Left-breast mammogram, CC. 54-year-old patient.
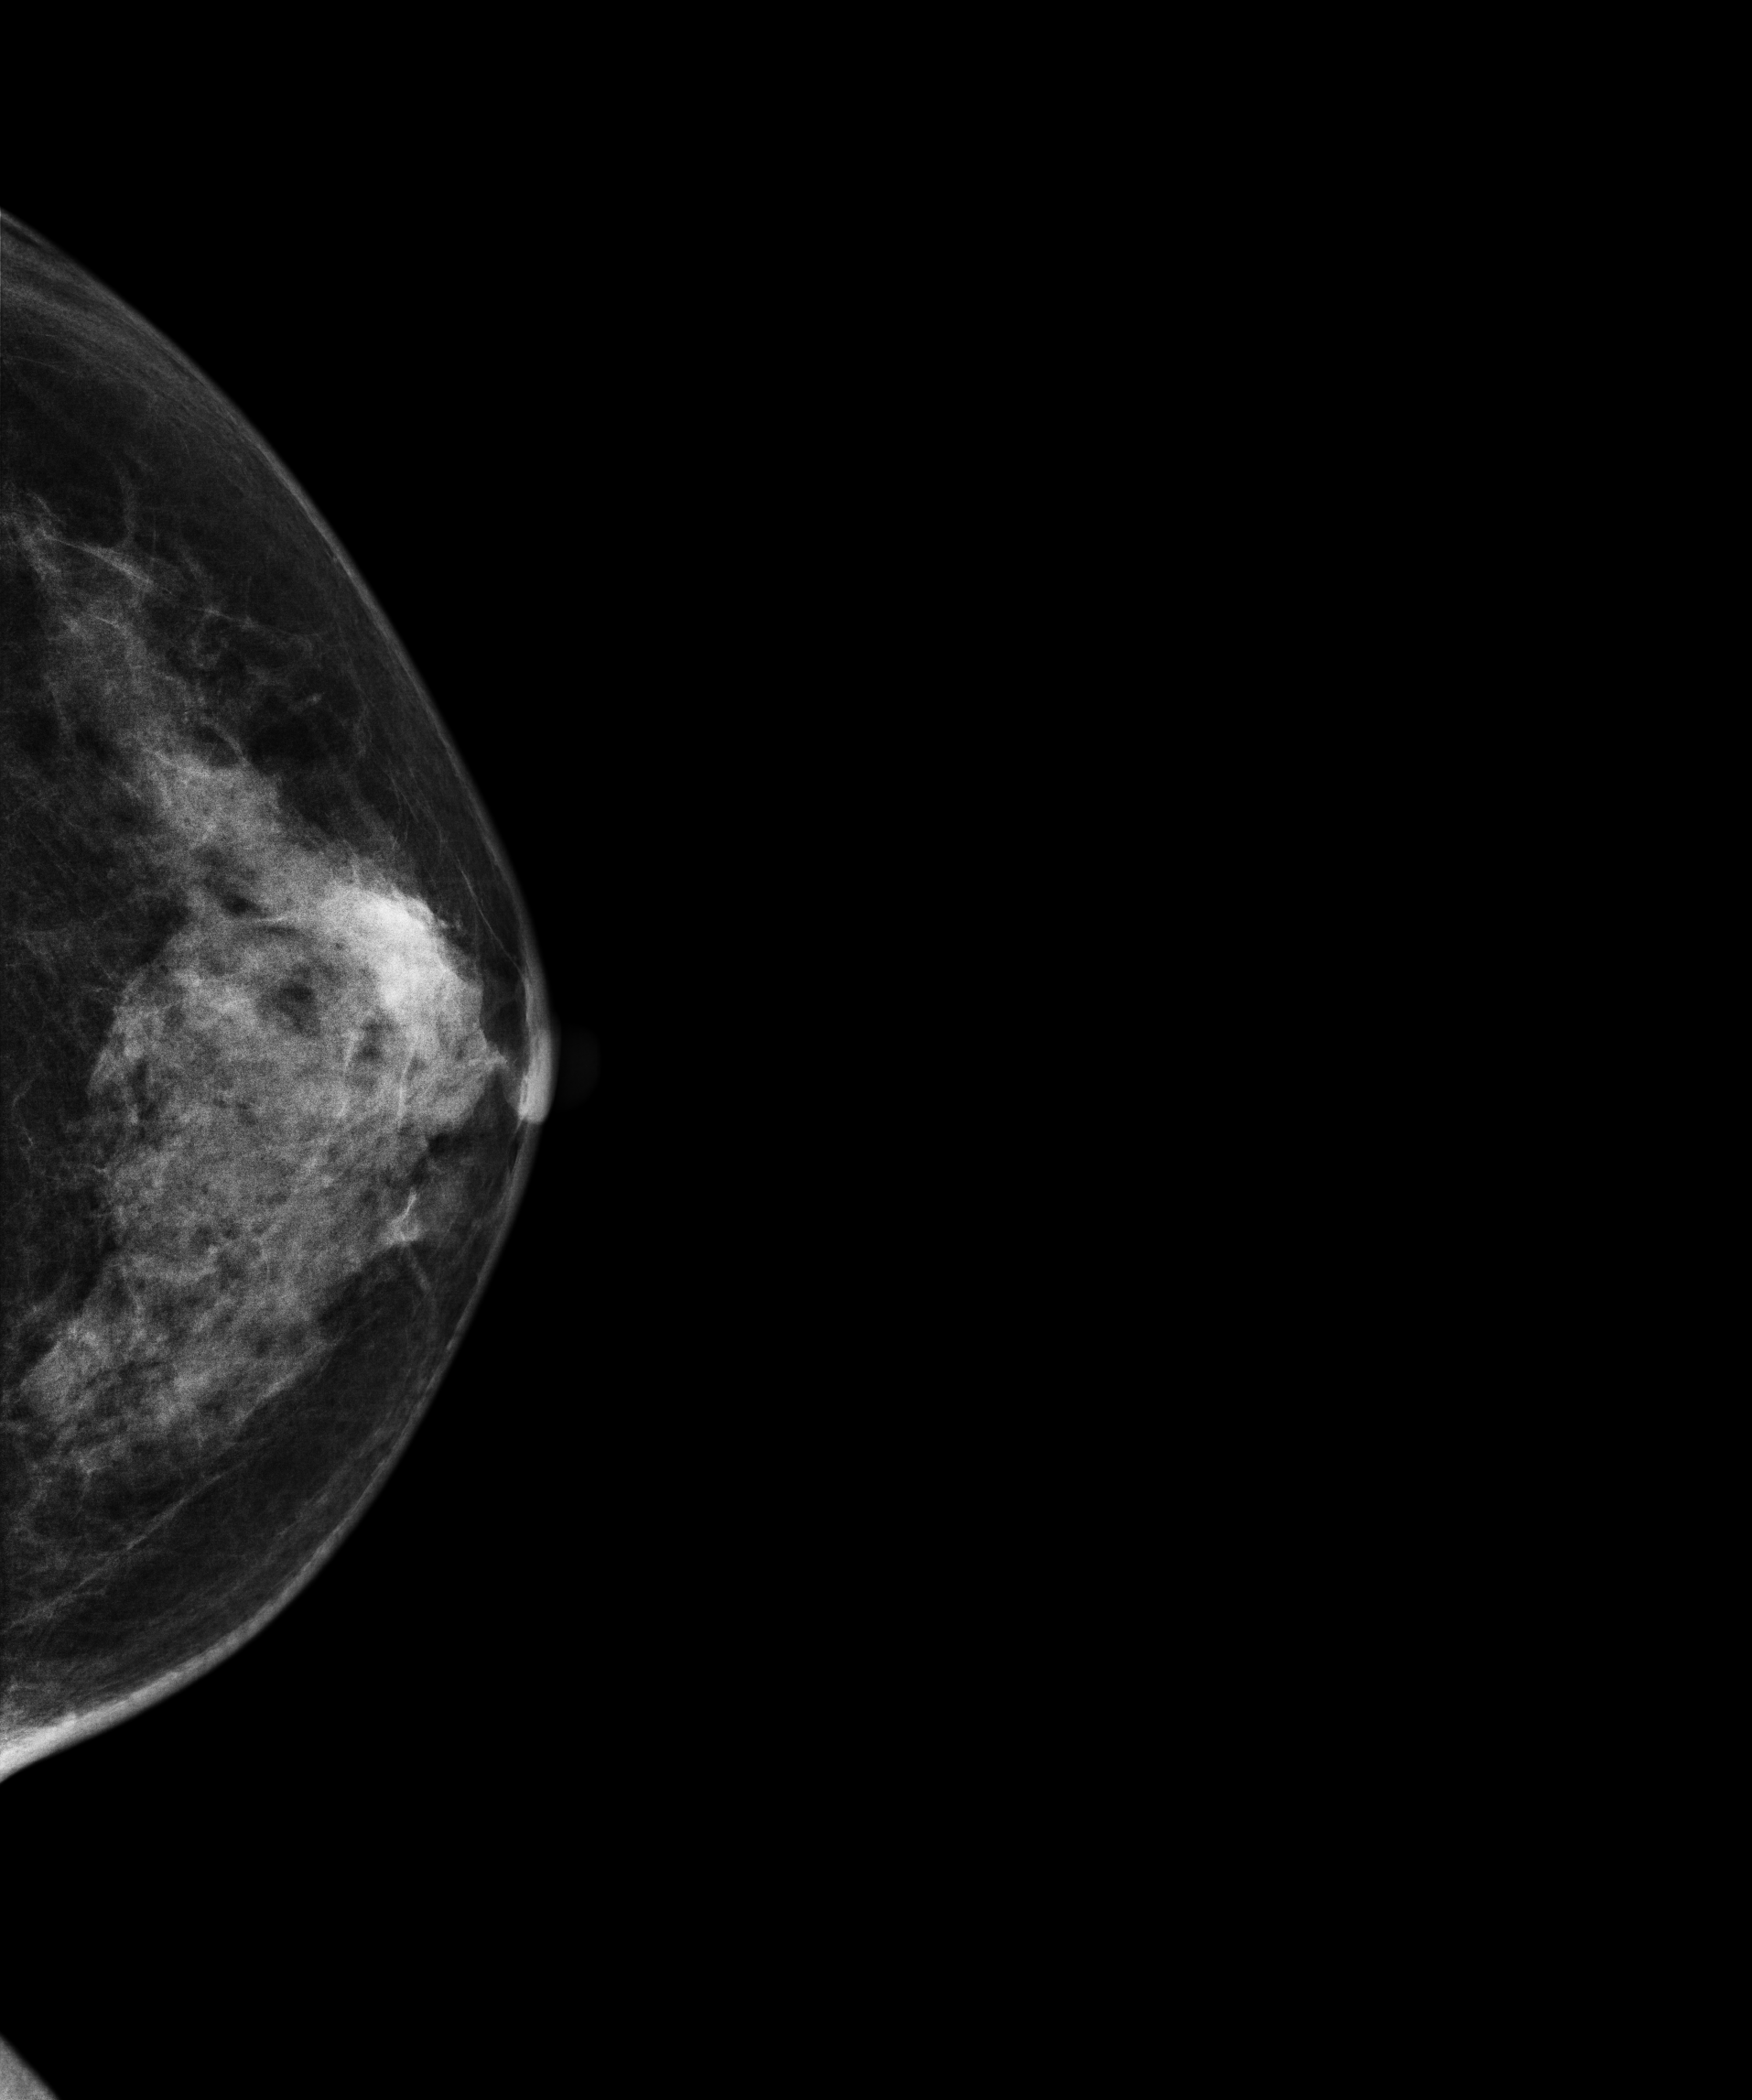
Contralateral breast — no documented abnormality on this side.